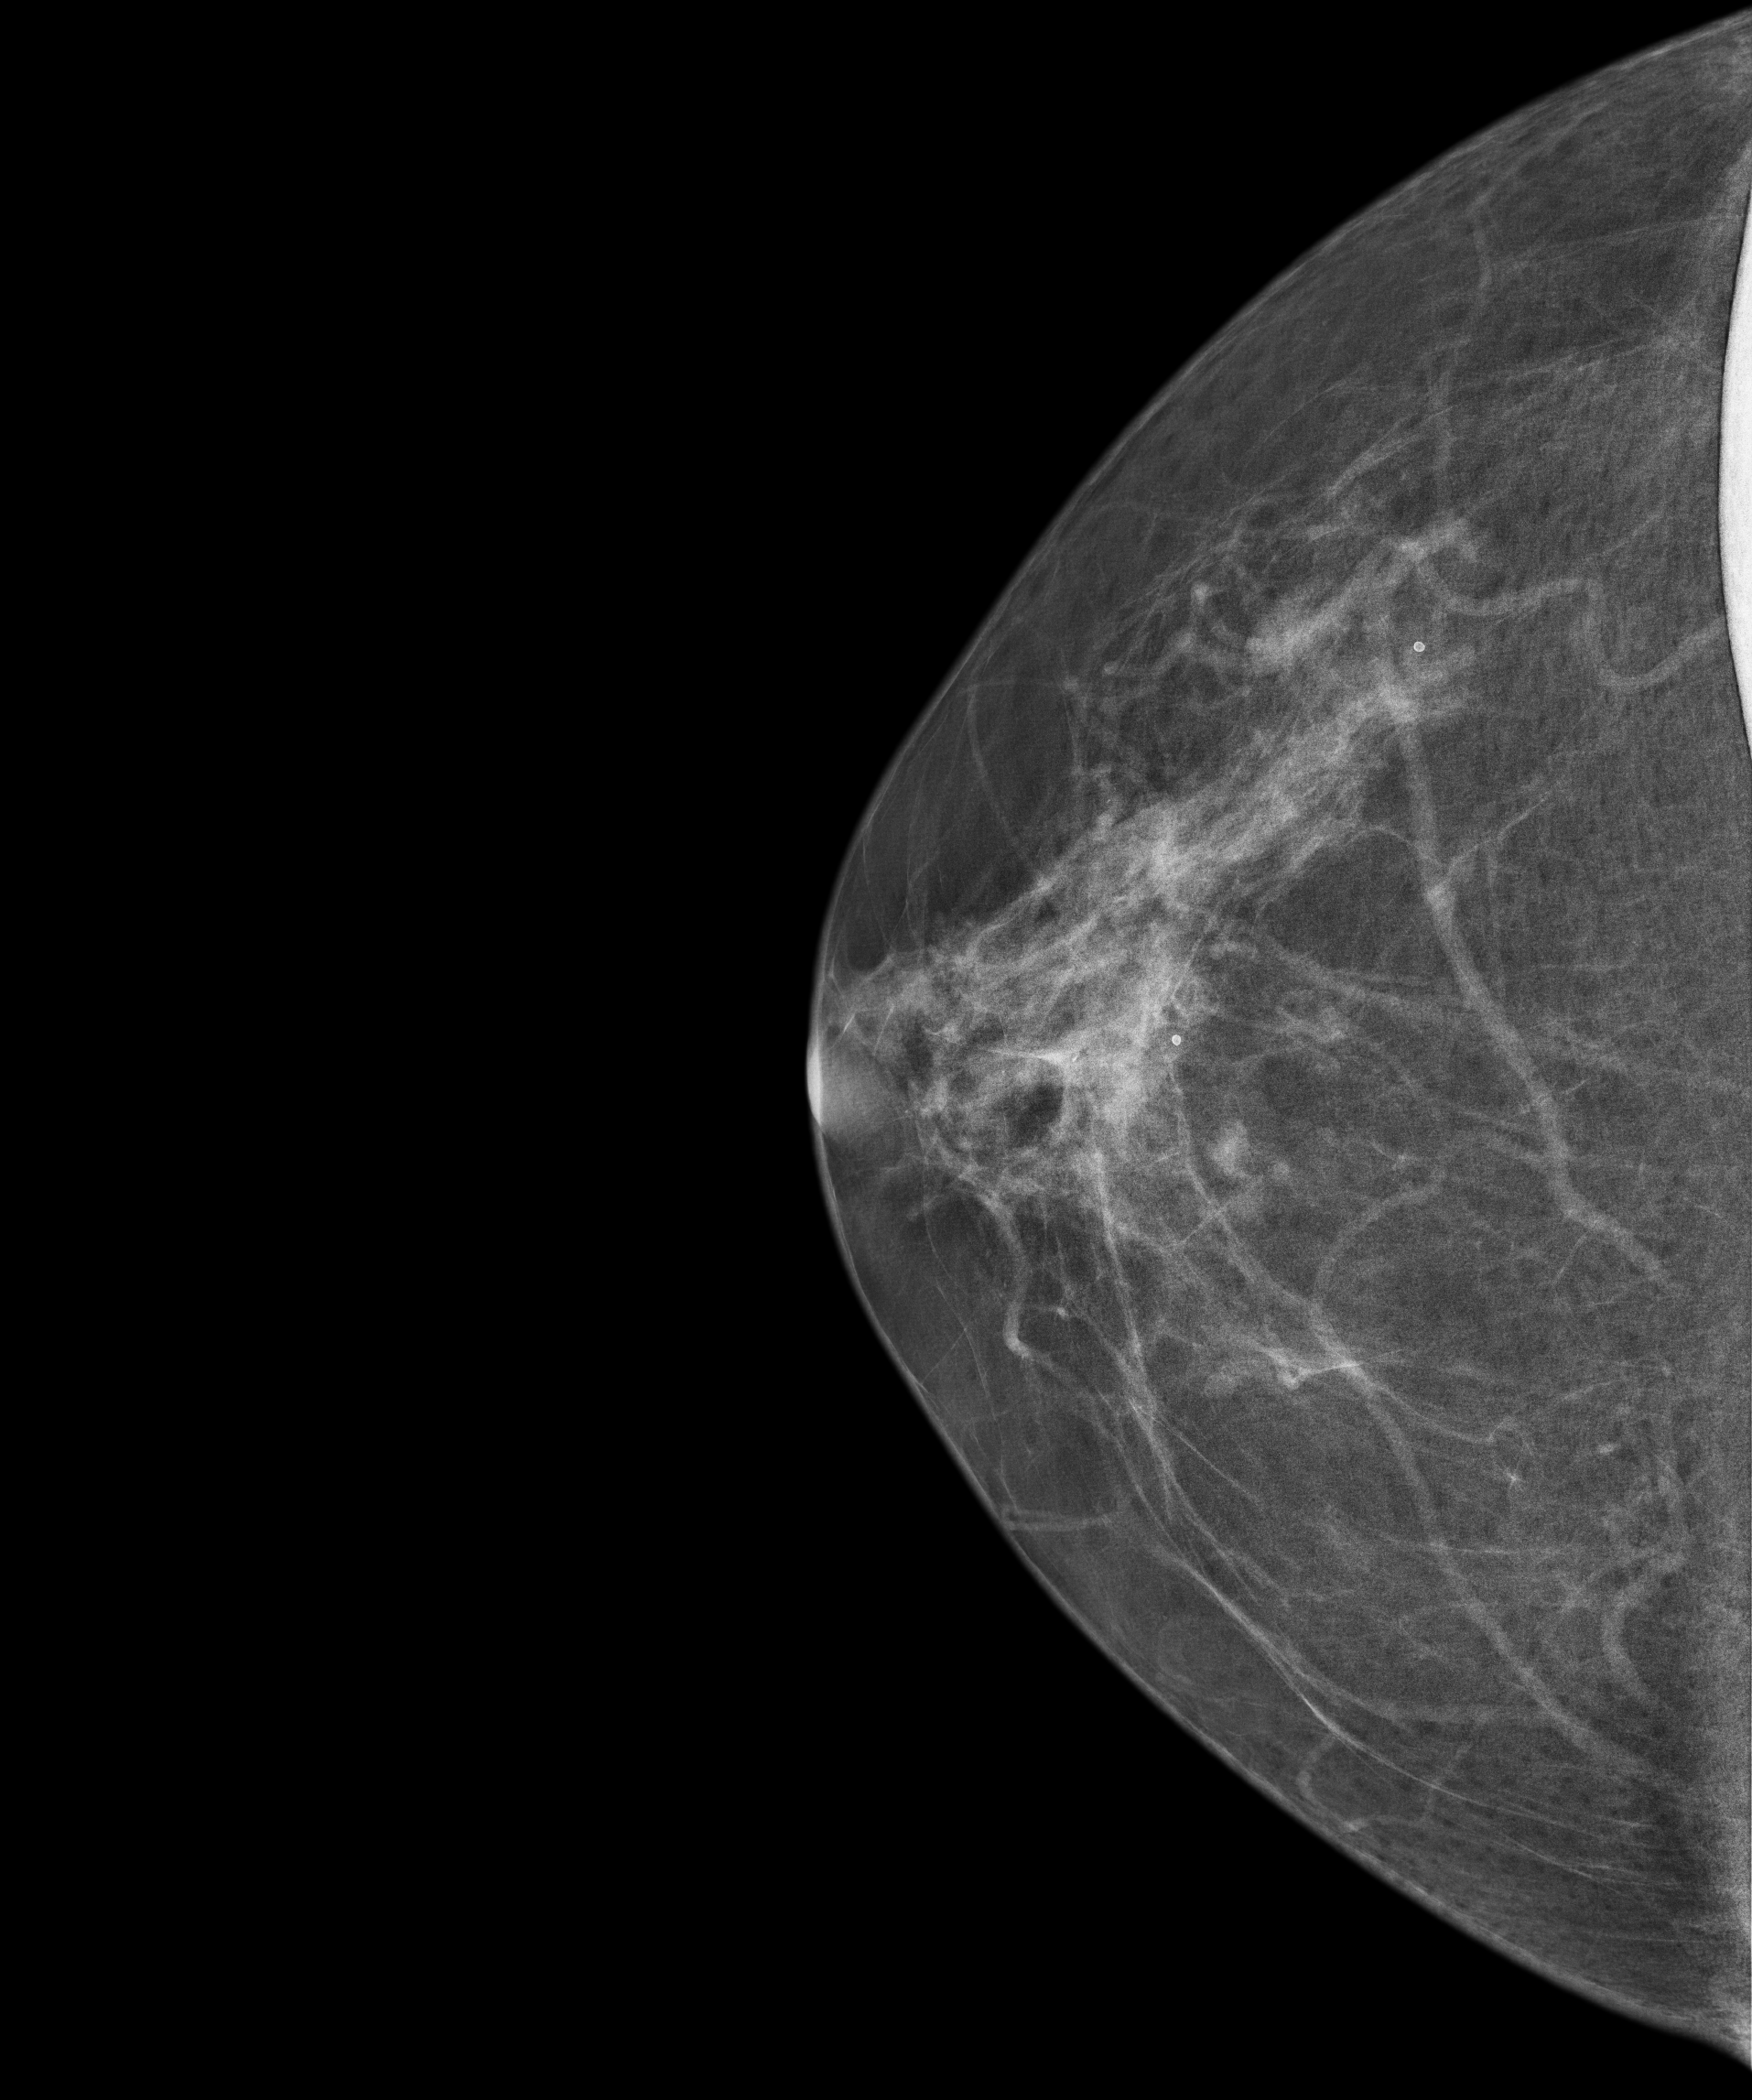
Digital mammography. Right breast, CC projection. 62 y/o patient.
Contralateral breast — no documented abnormality on this side.